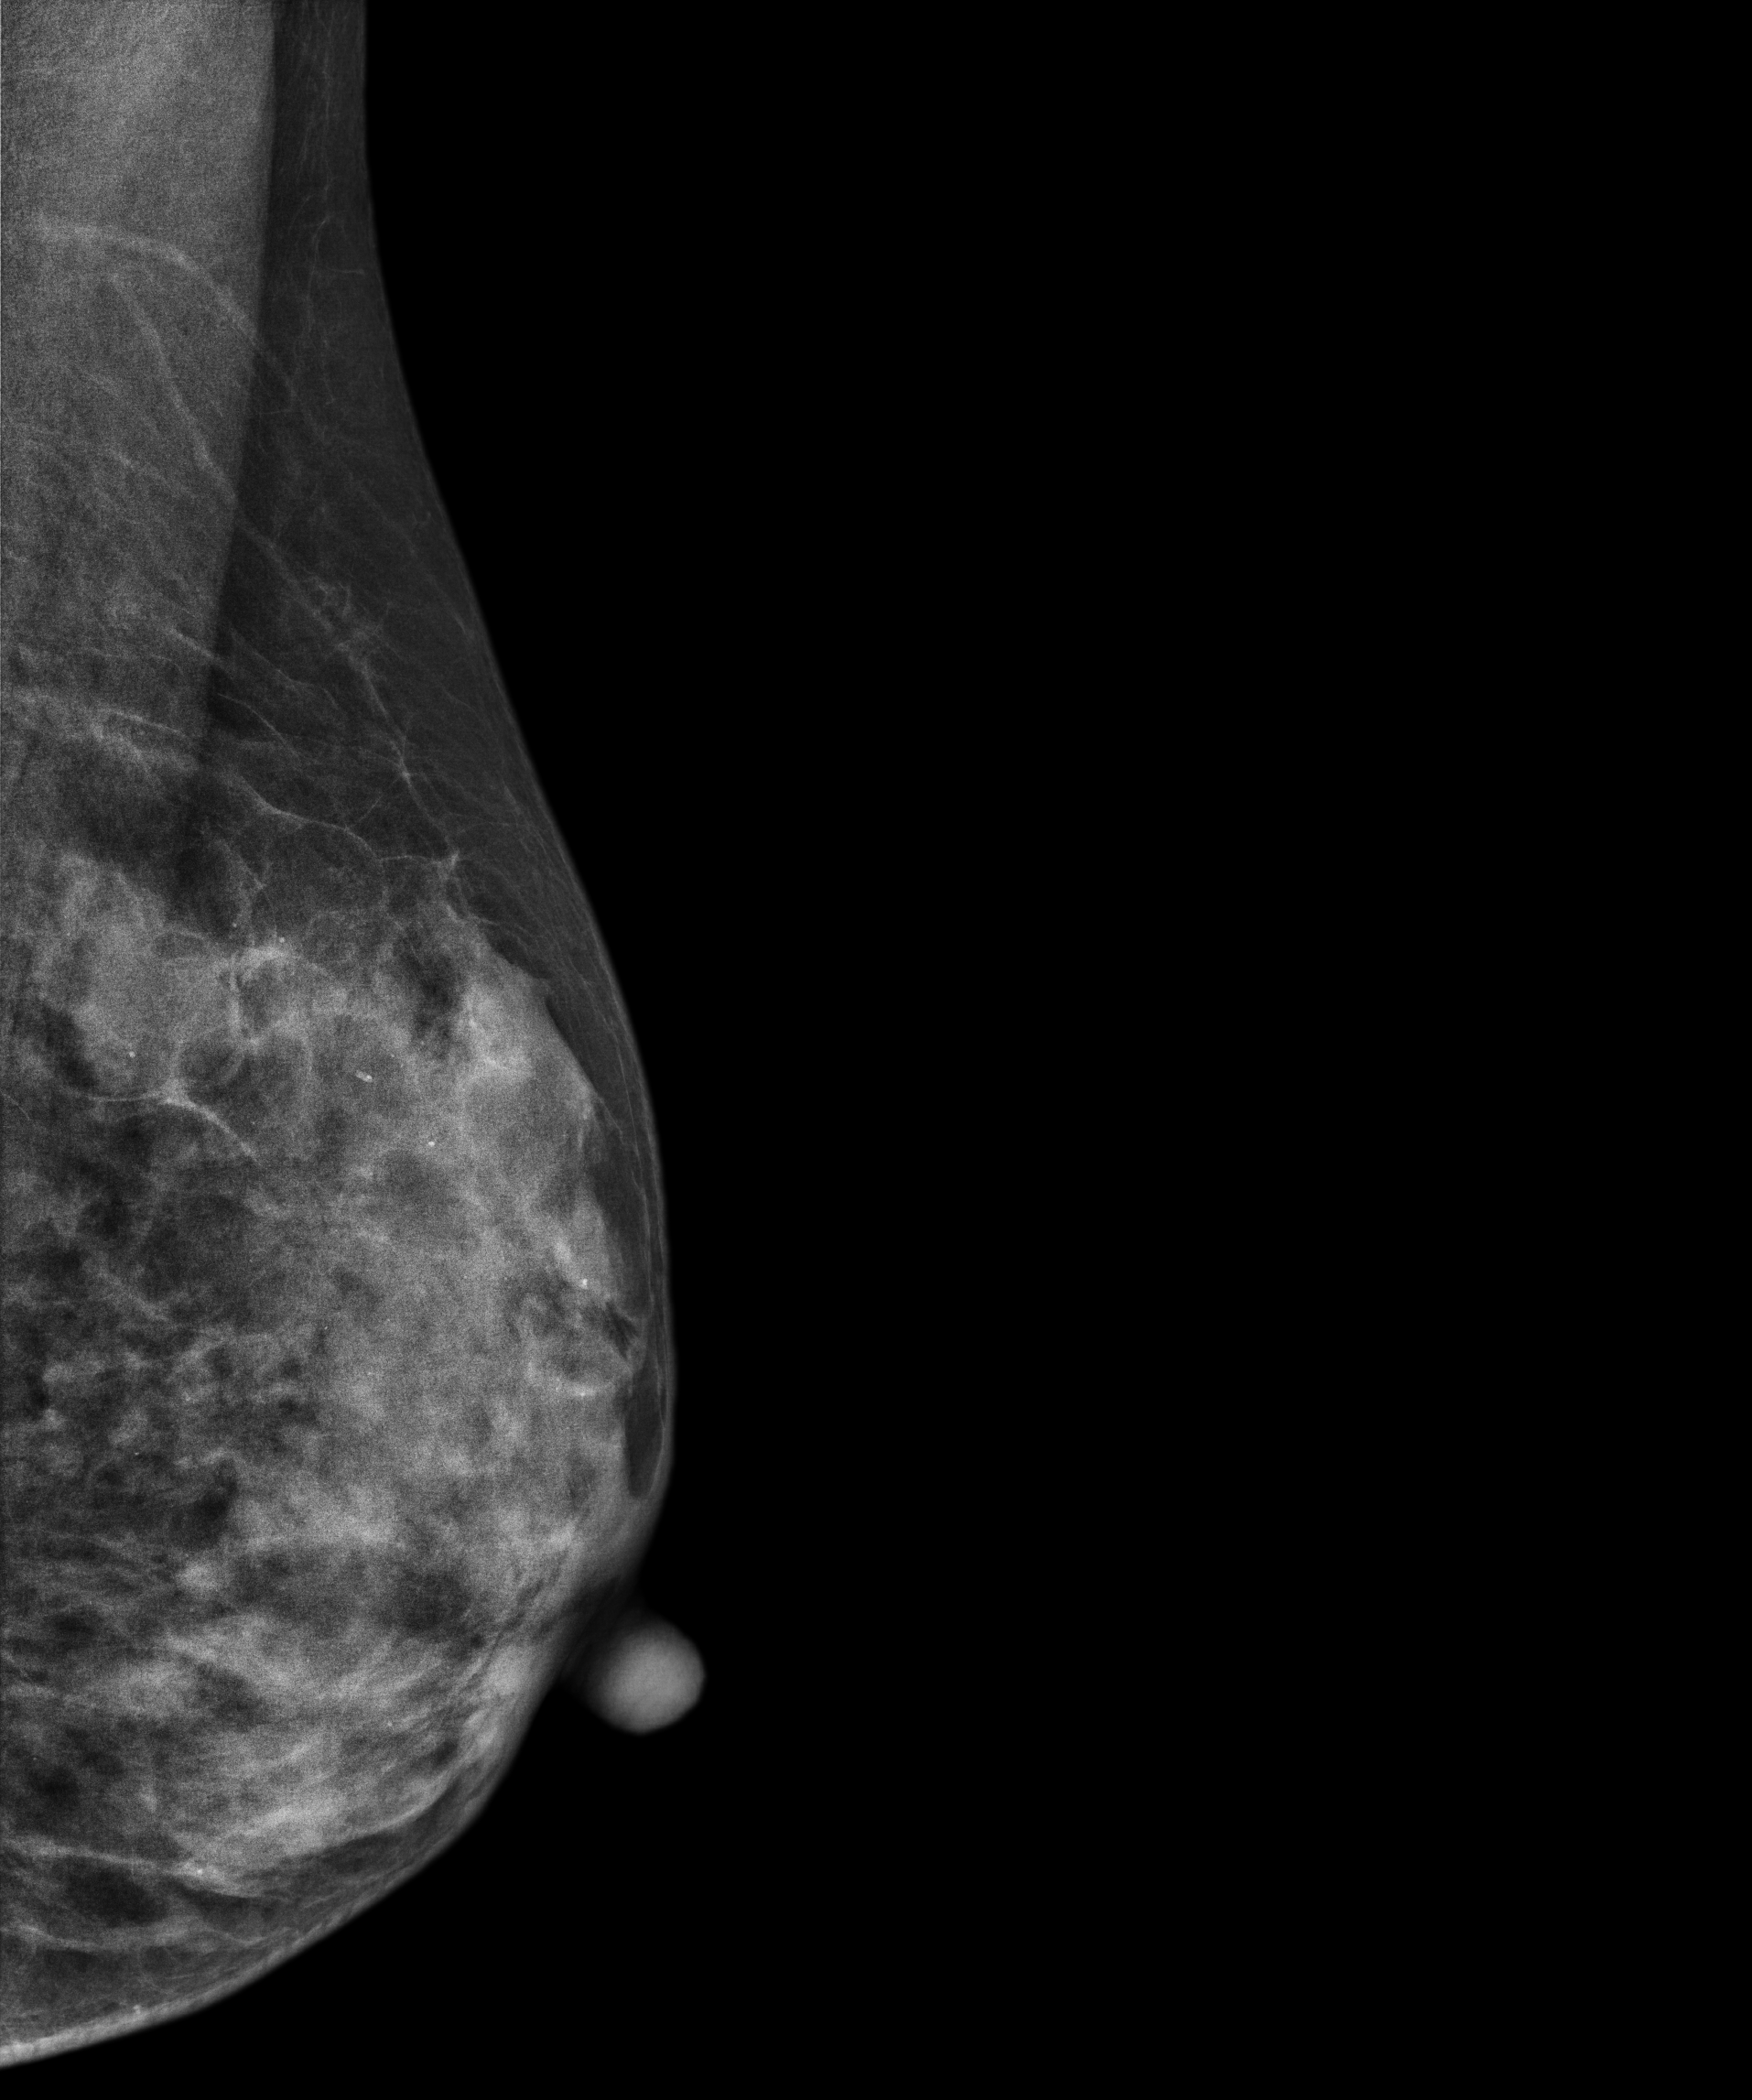
MLO mammogram of the left breast. 44 y/o patient.
This breast has calcifications, histologically confirmed benign.